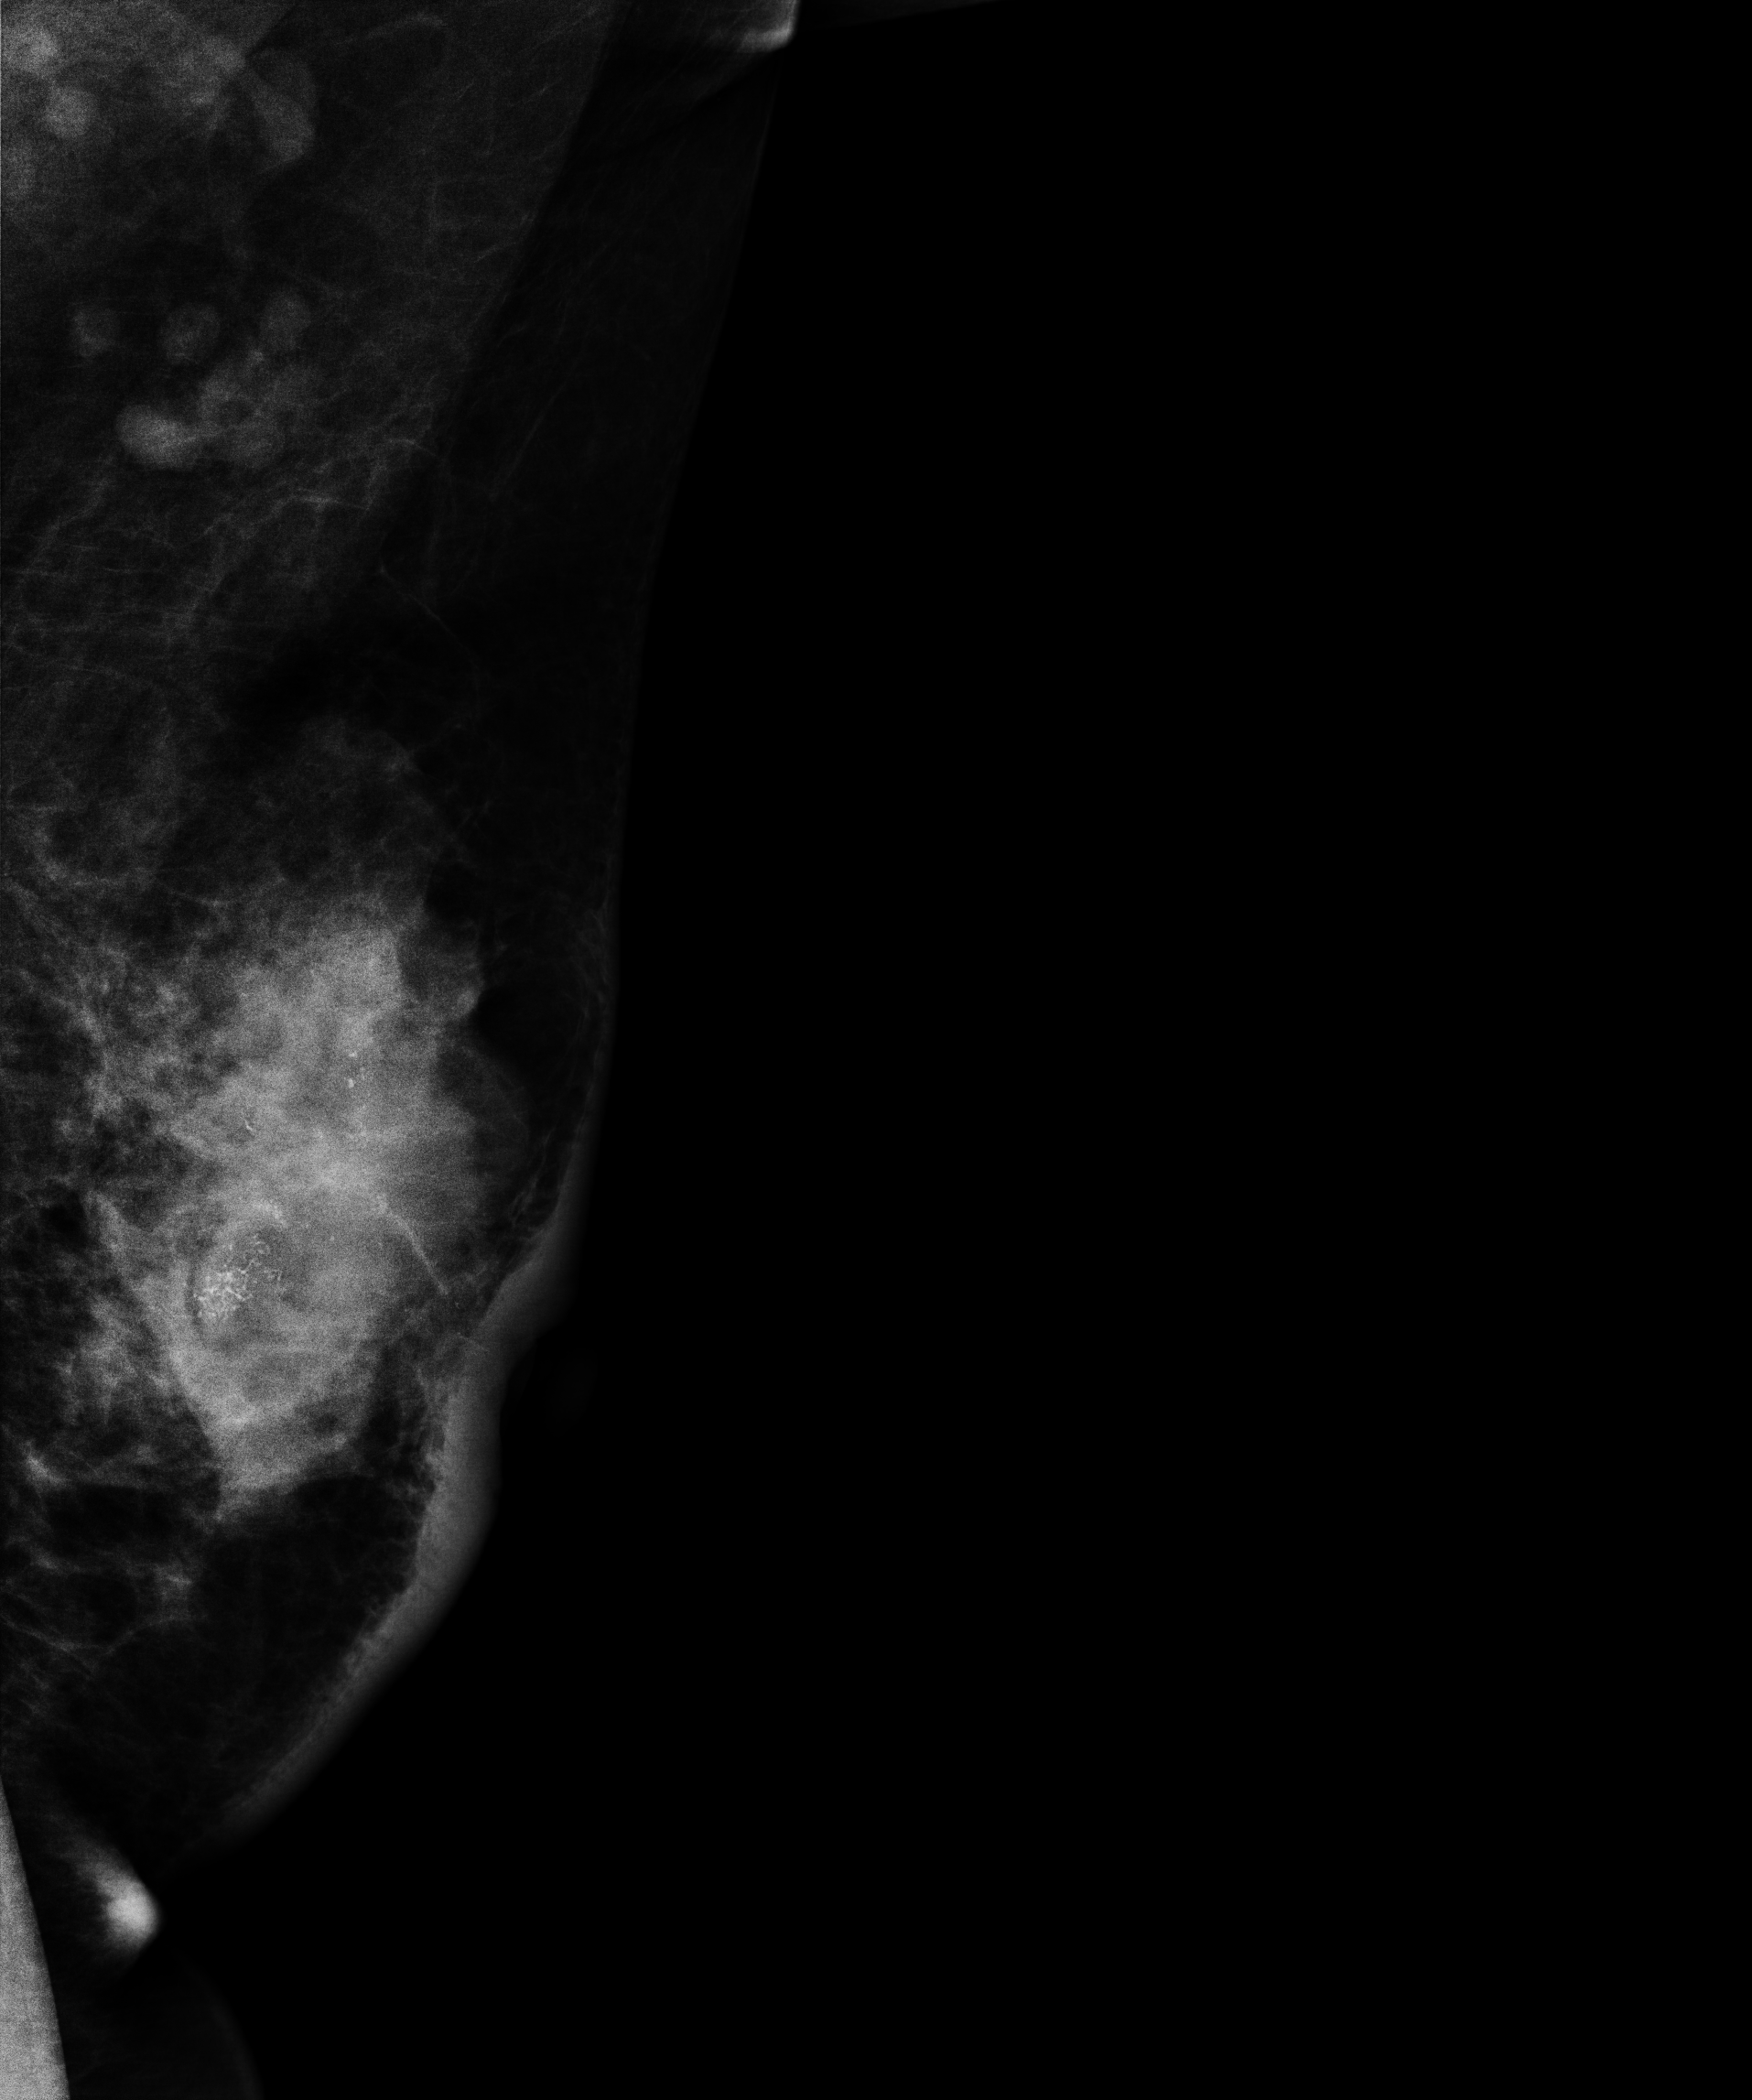
Digital mammography. Left breast, medio-lateral oblique projection. Patient age 41.
This breast has a mass and calcifications, histologically confirmed malignant.